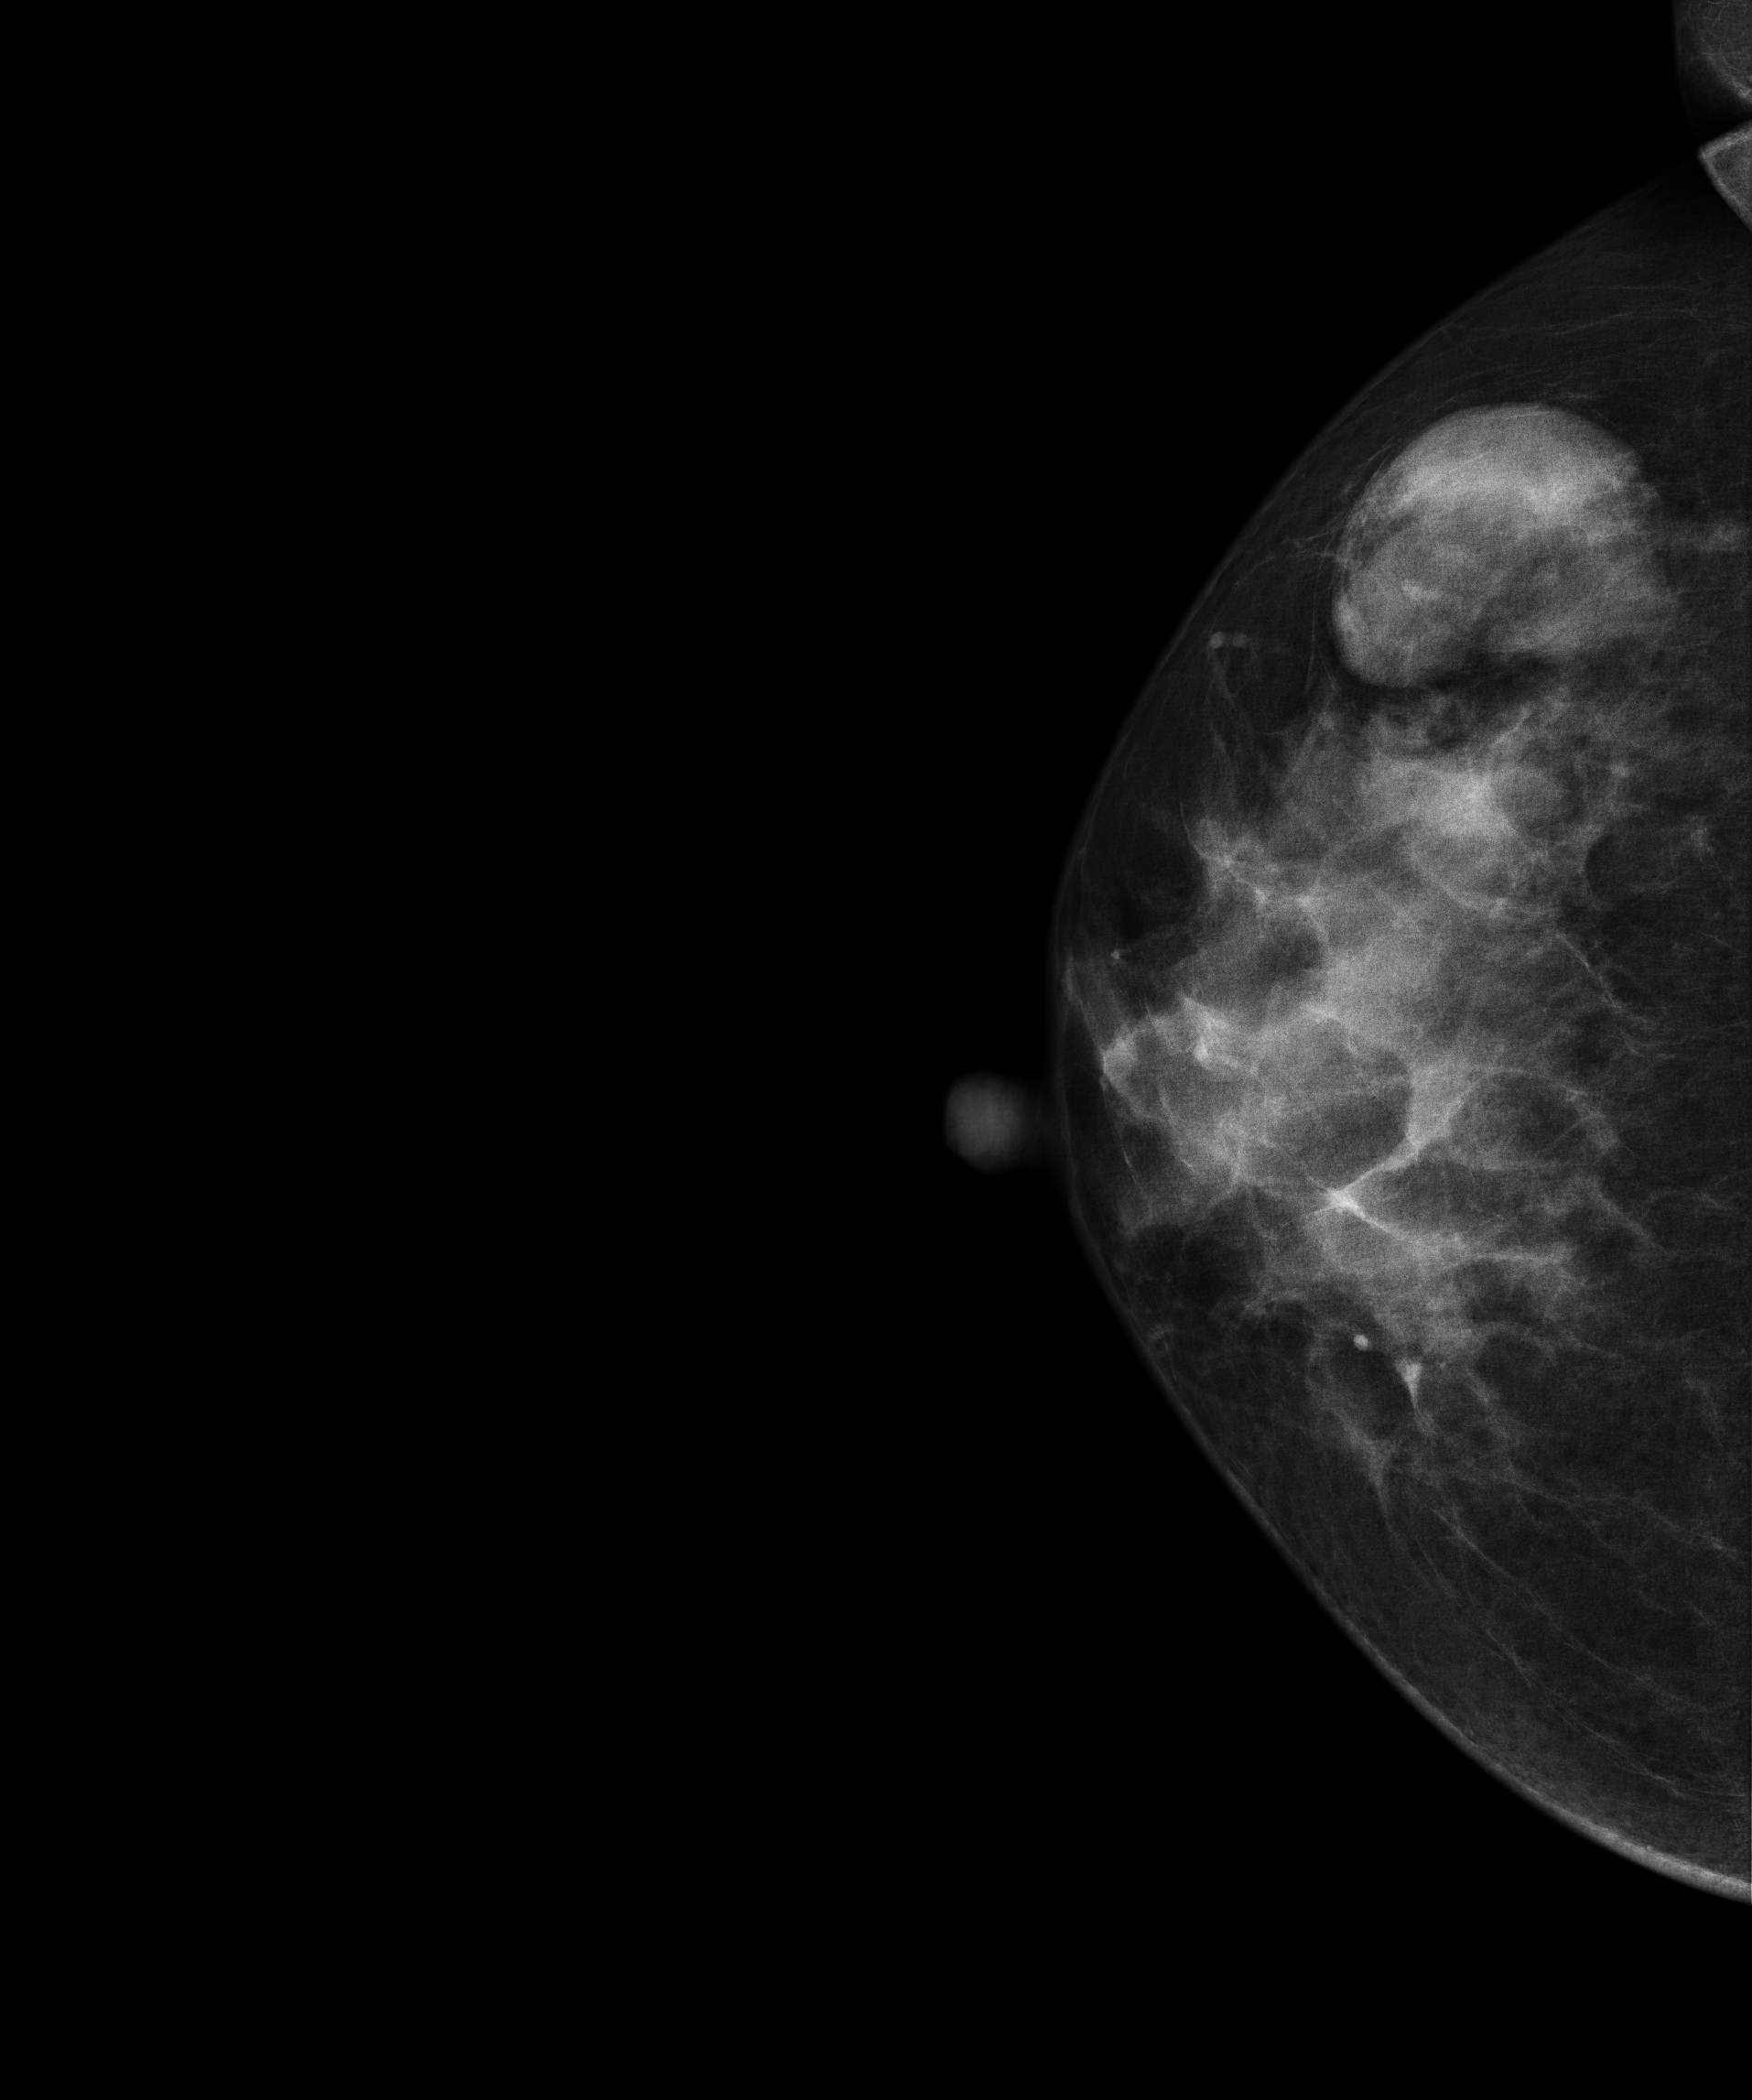
Mammogram, right breast, CC view. 49 y/o patient.
This breast has a mass, histologically confirmed benign.